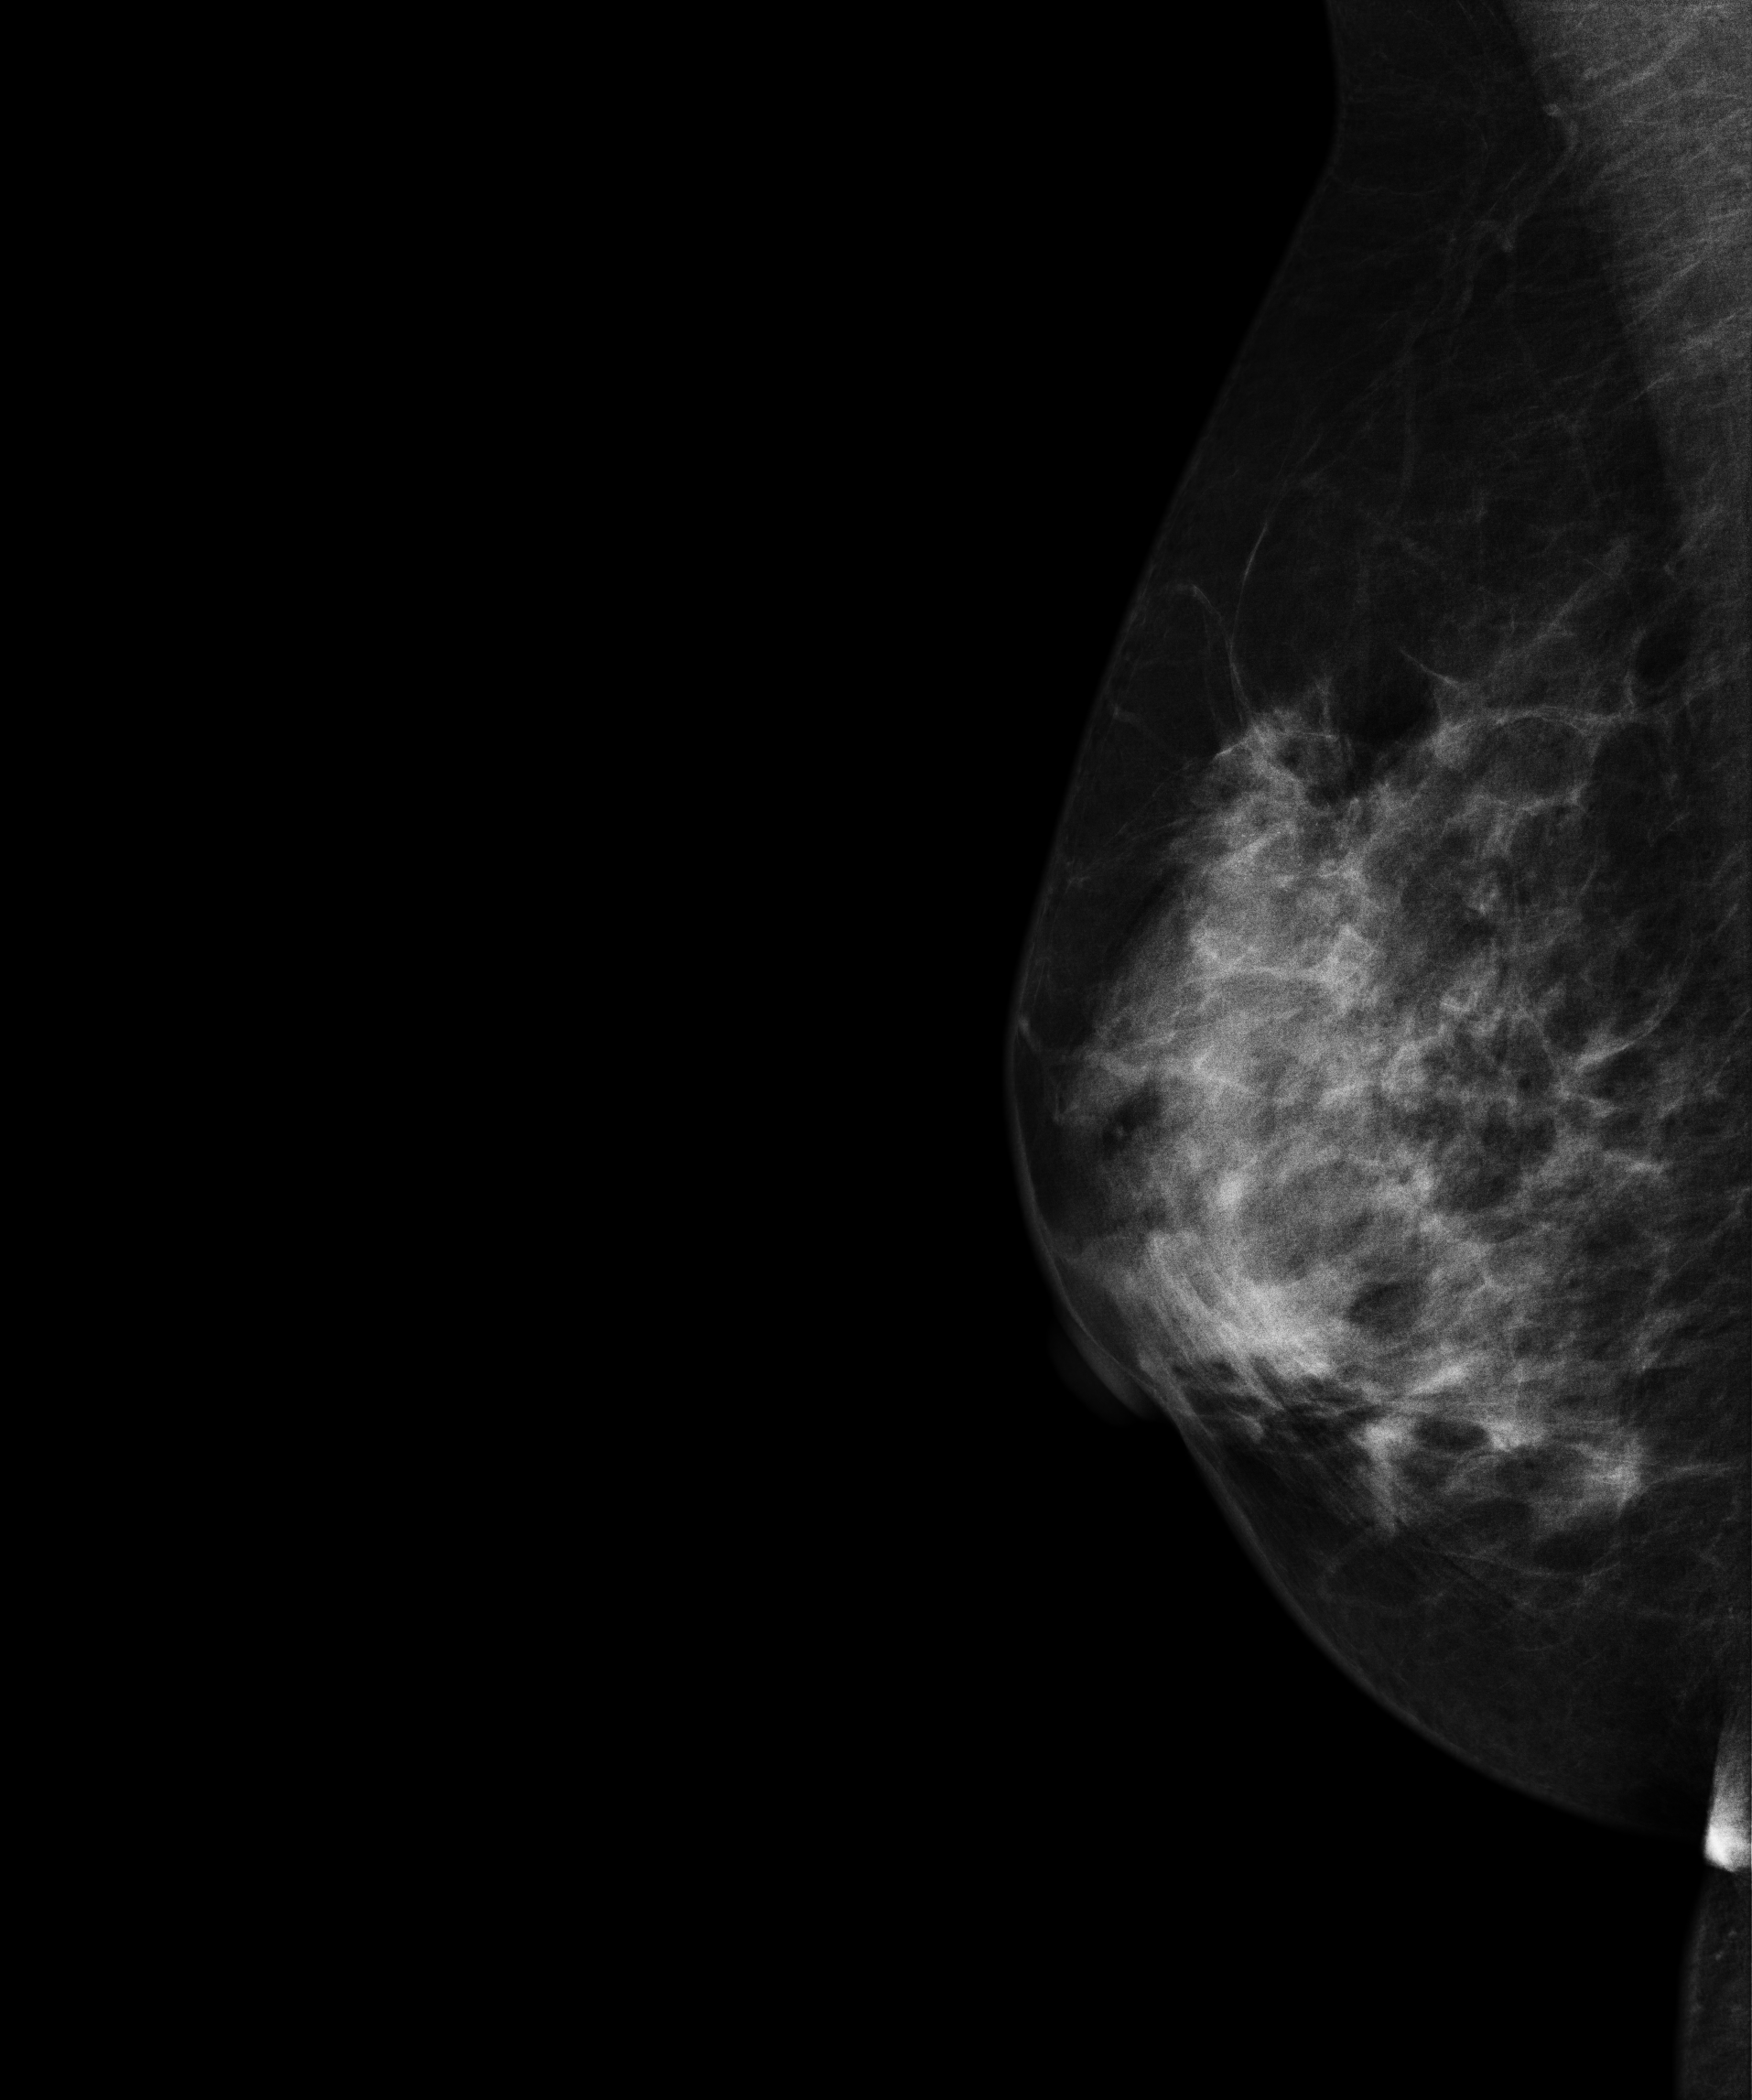
Mammogram — right medio-lateral oblique. 49 y/o patient.
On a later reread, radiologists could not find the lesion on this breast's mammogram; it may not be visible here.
This breast has a mass and calcifications, pathology-confirmed malignant. Molecular subtype: luminal B.